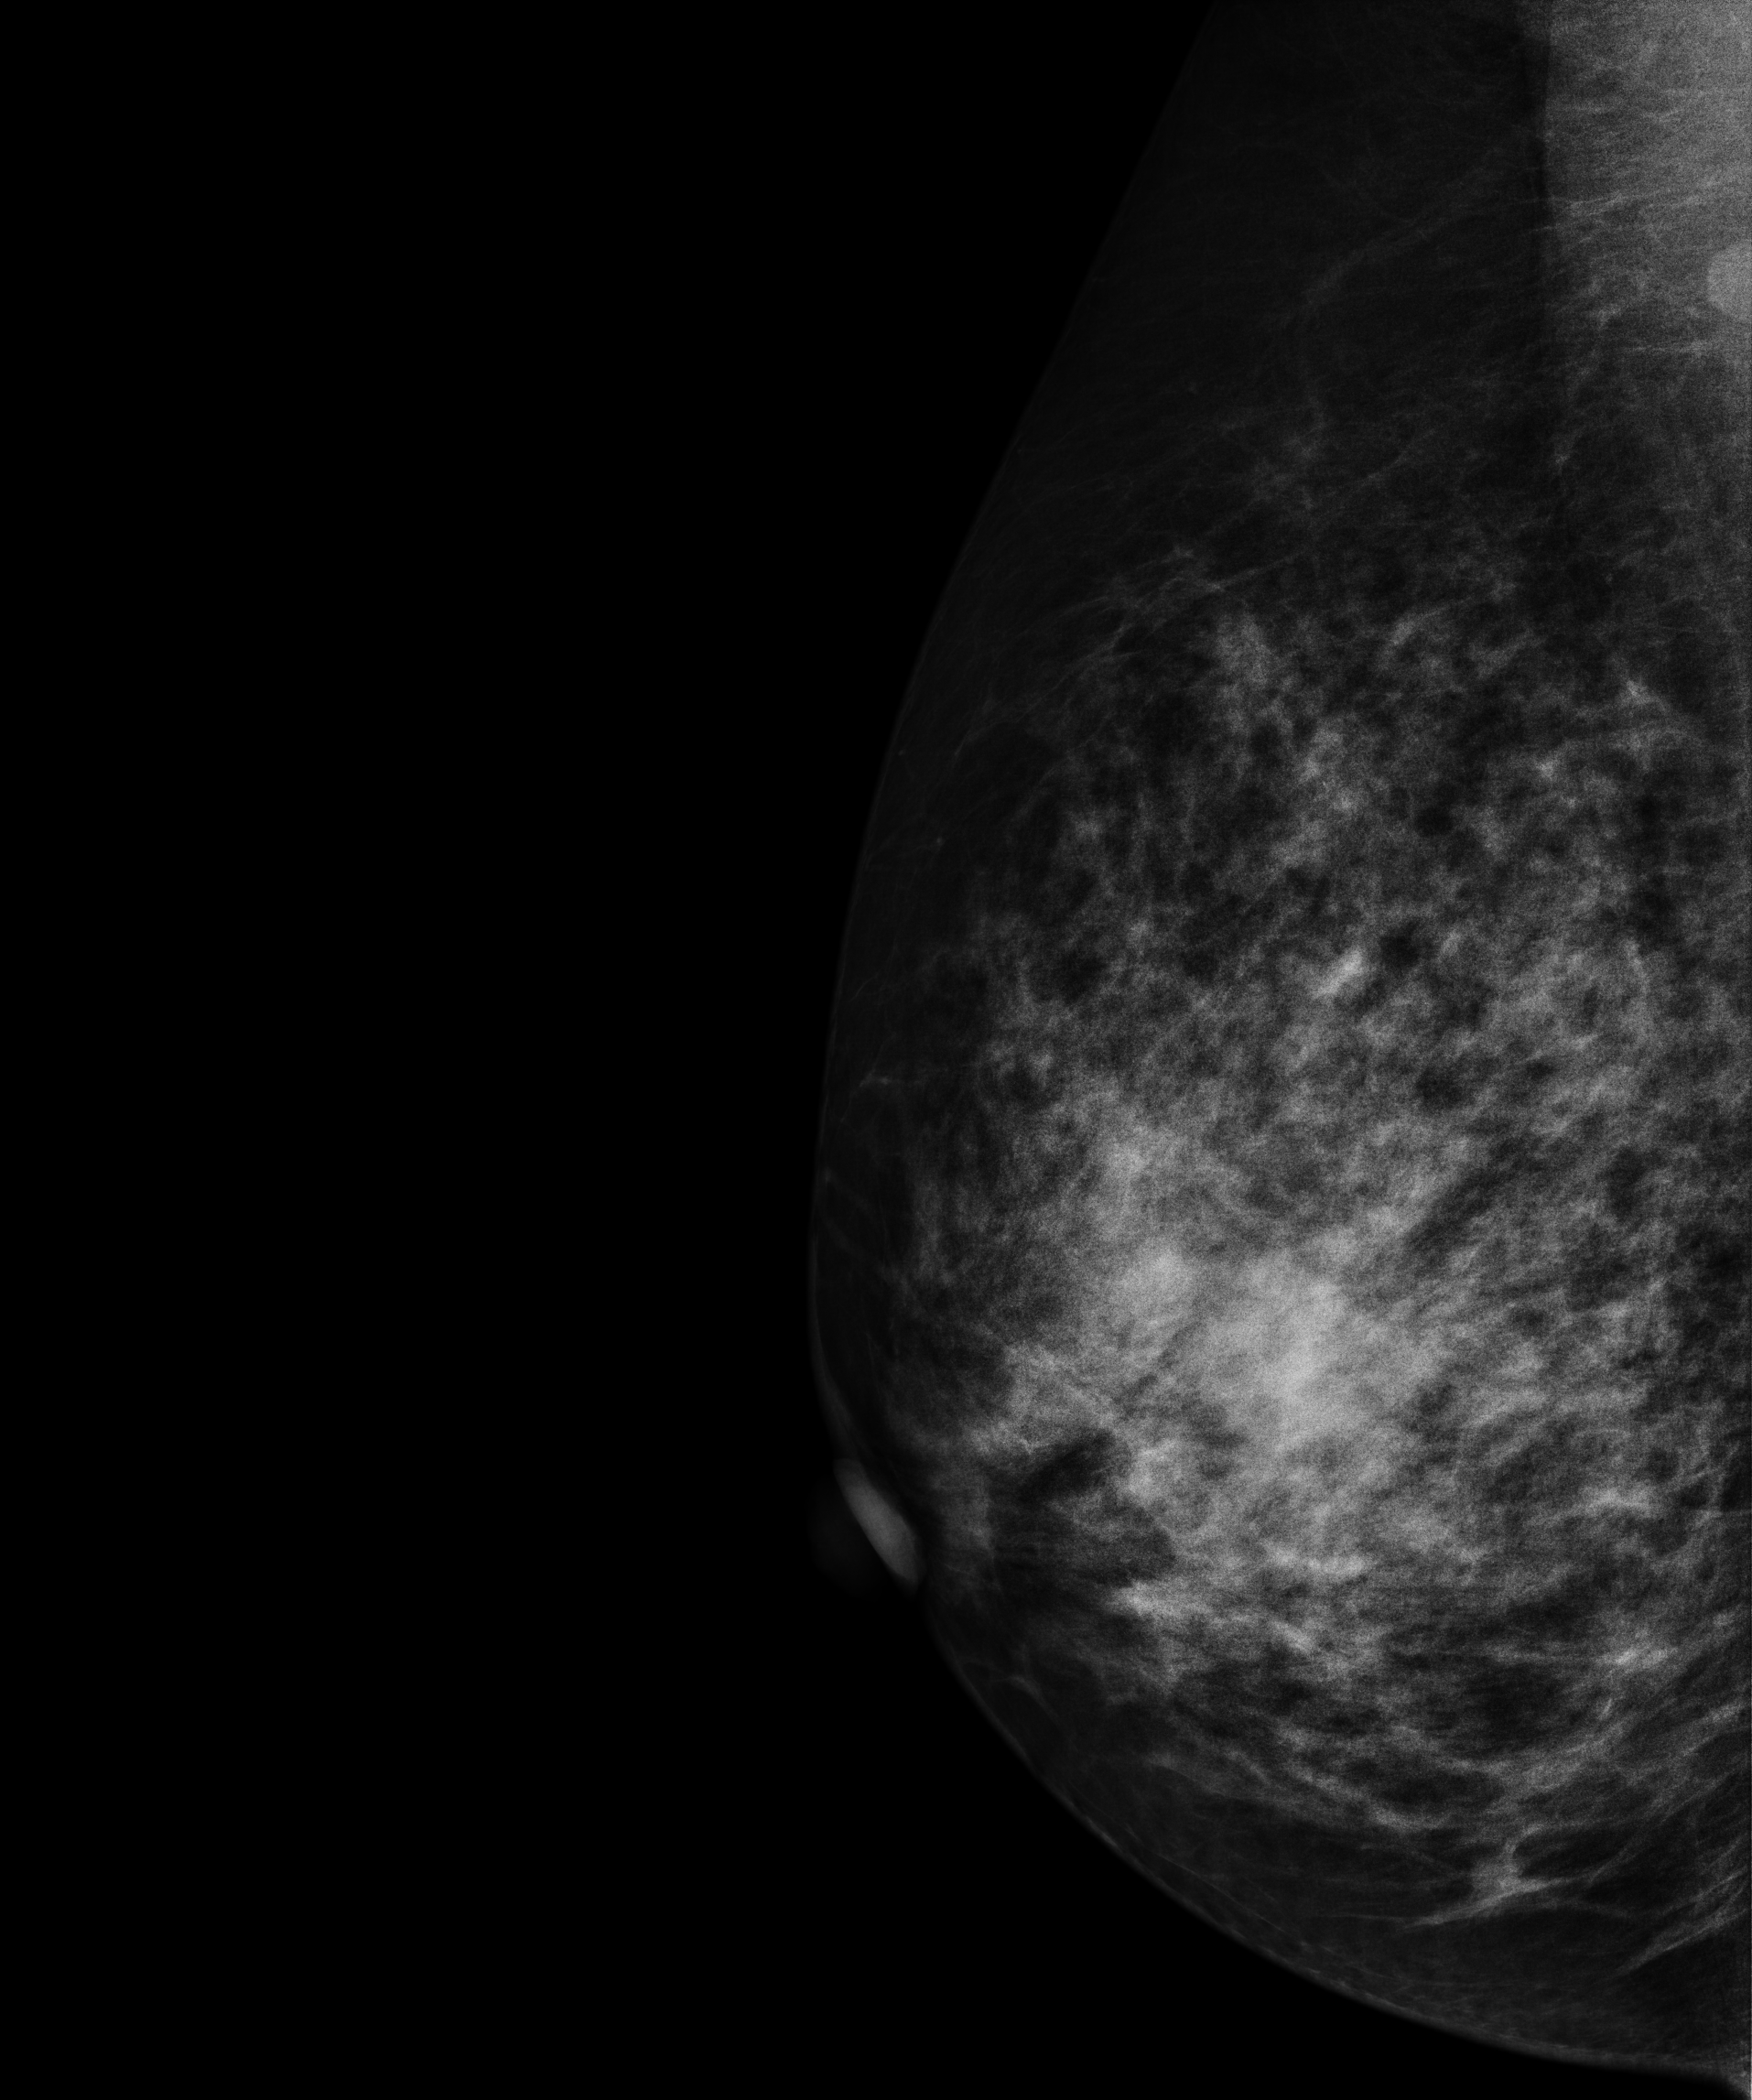
Digital mammography. Right breast, MLO projection. 50 y/o patient.
This breast has a mass, biopsy-proven malignant. Molecular subtype: HER2-enriched.